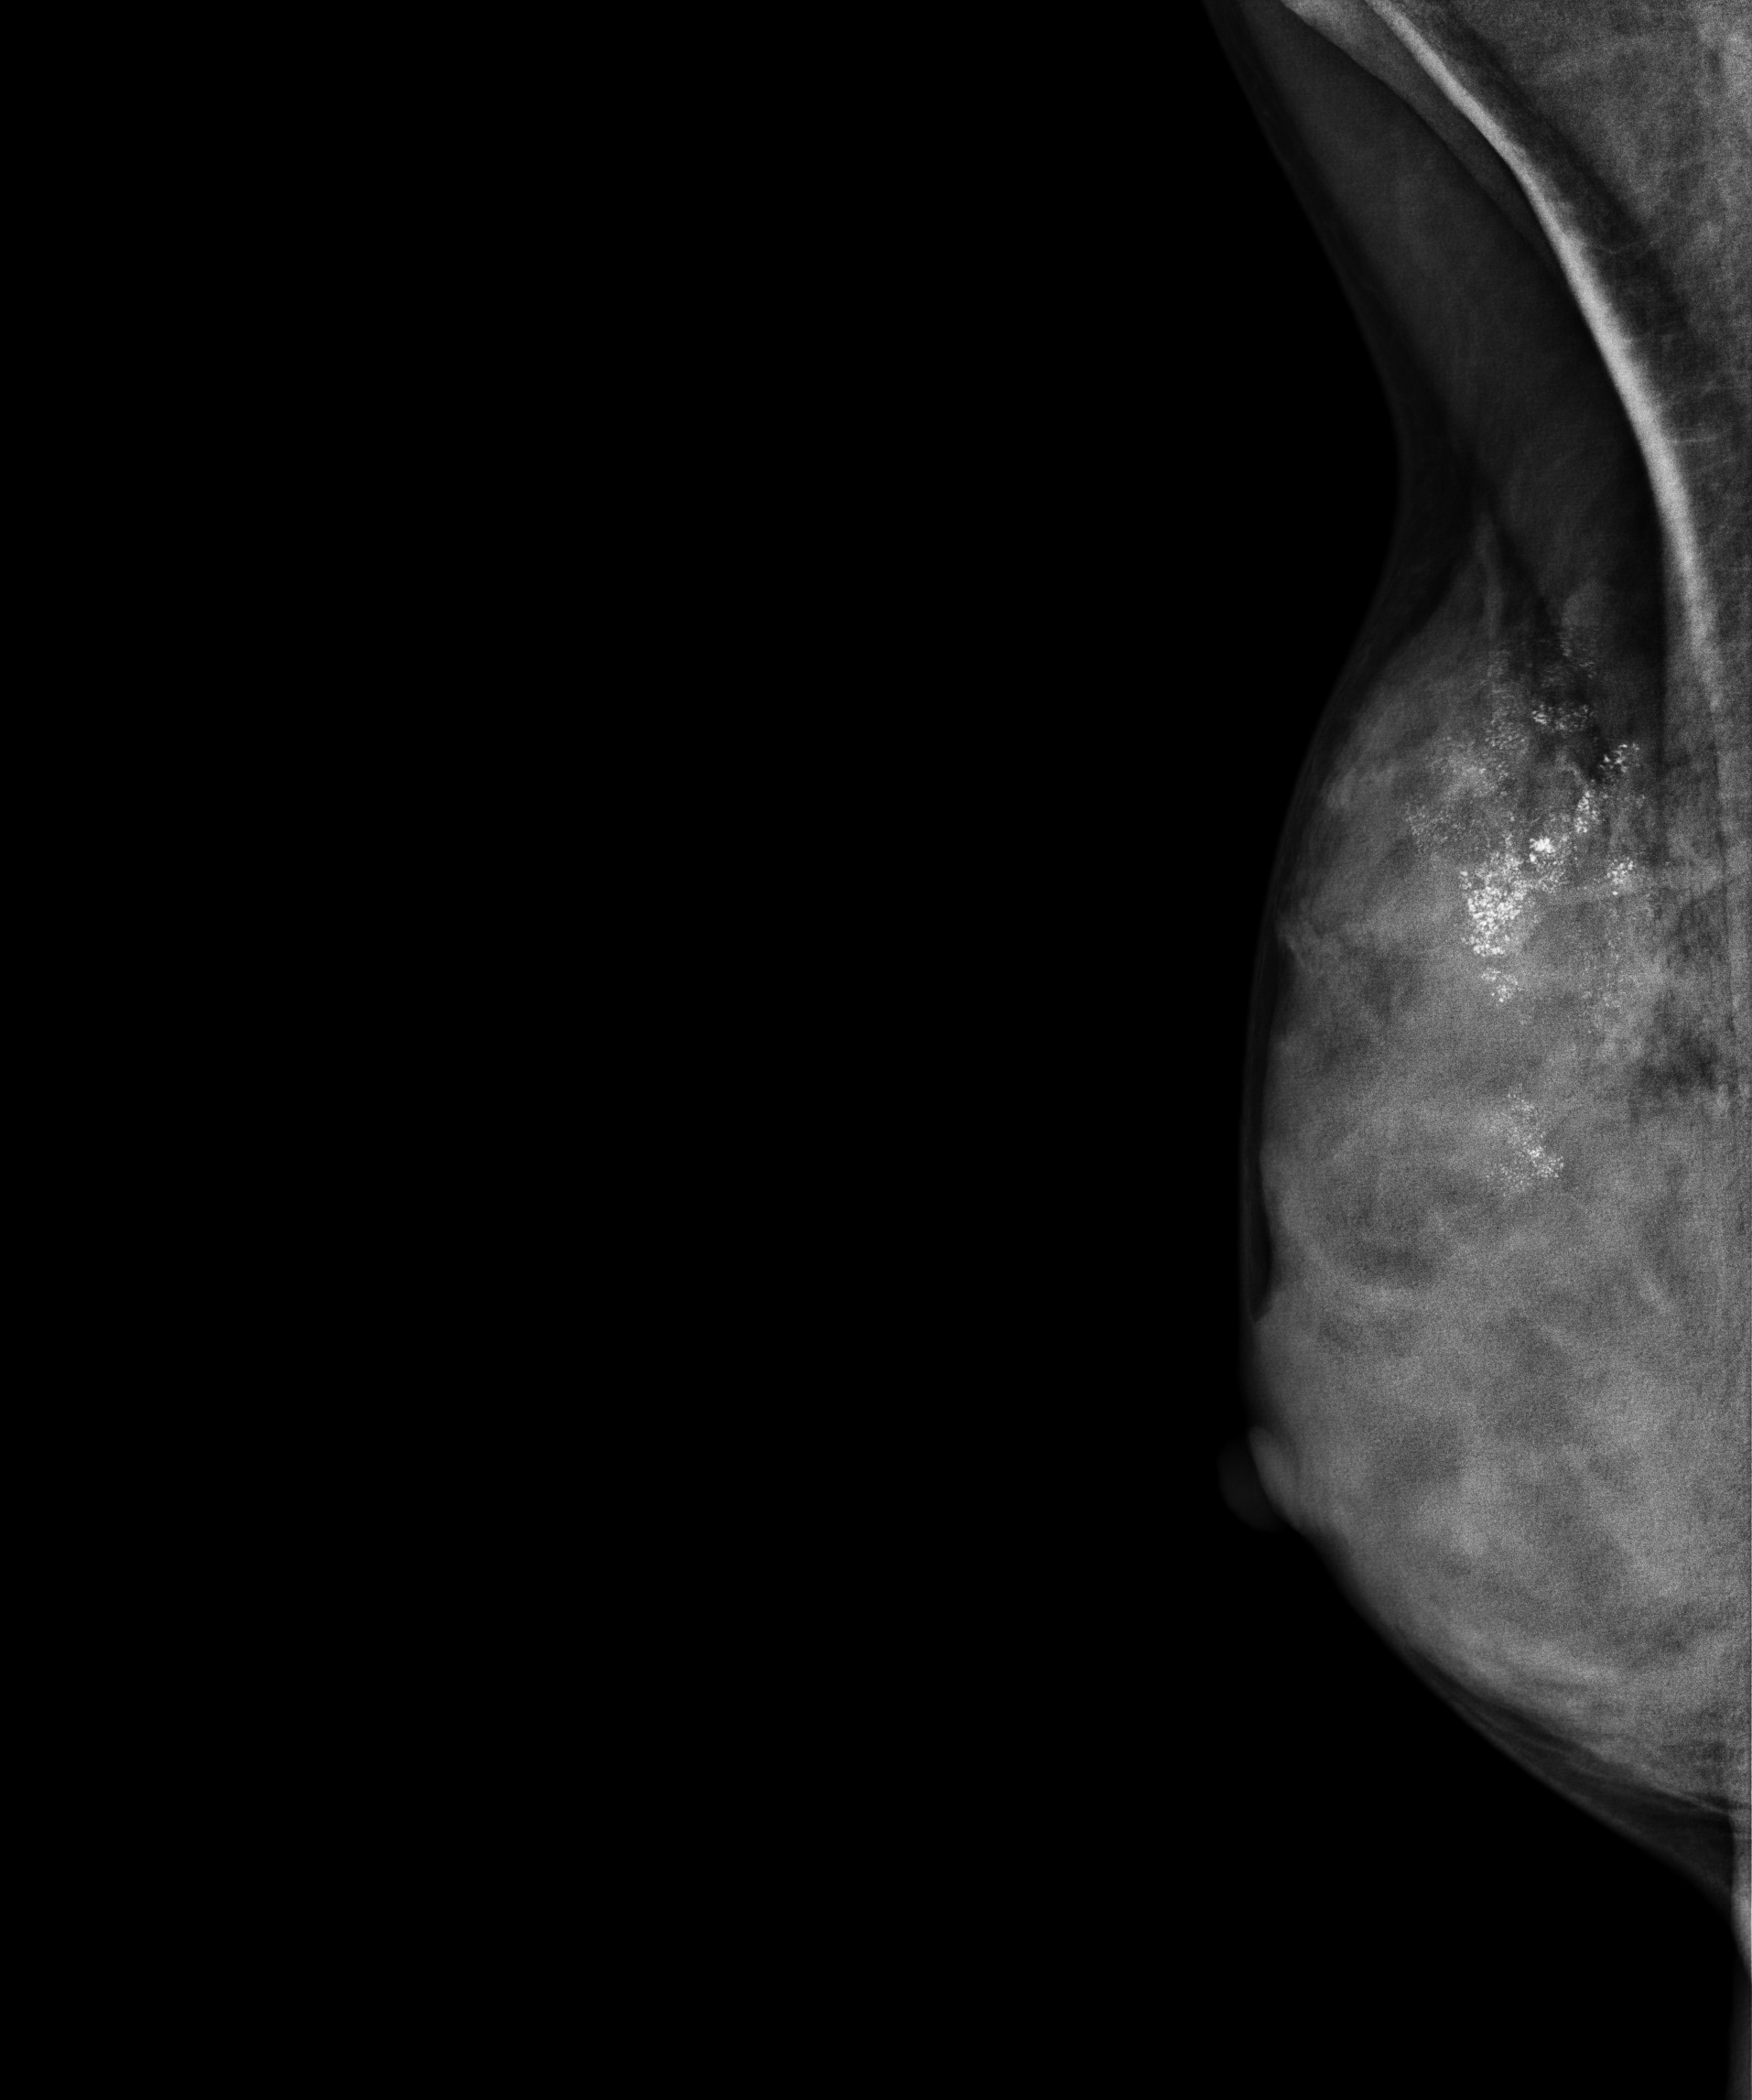
Mammogram — right medio-lateral oblique. 31-year-old patient.
This breast has calcifications, biopsy-confirmed malignant. Molecular subtype: luminal A.